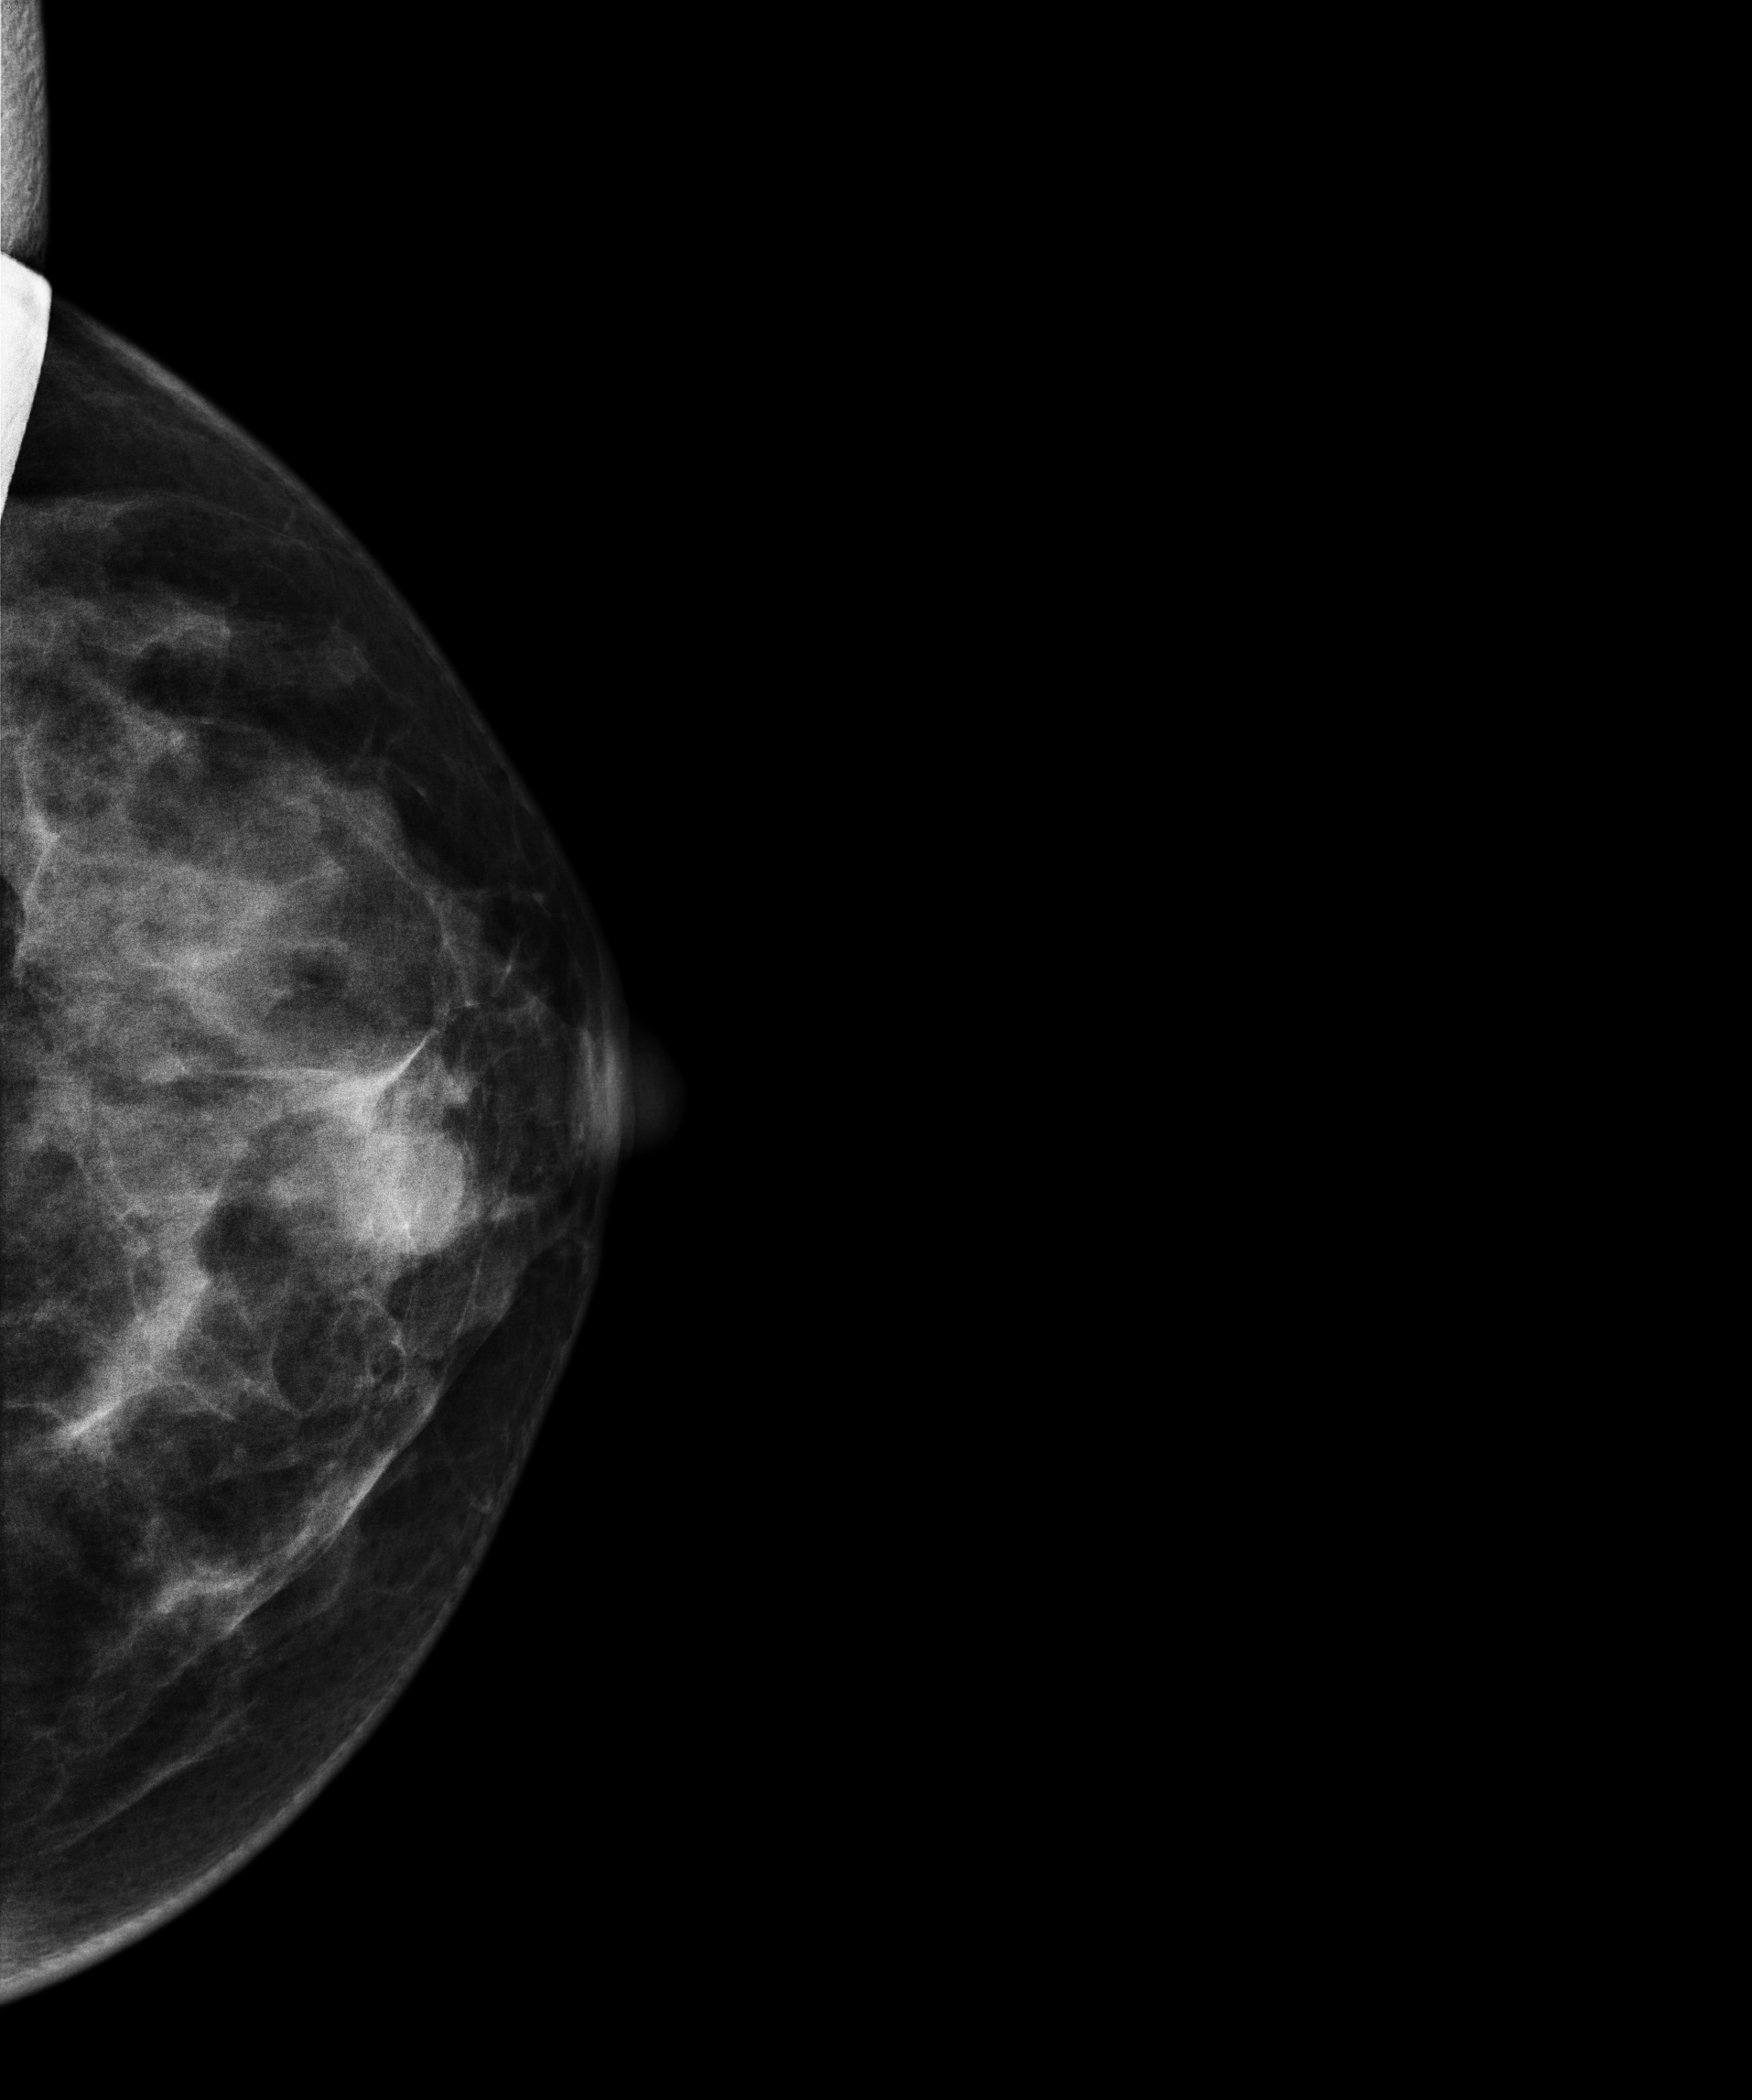
Mammogram, left breast, cranio-caudal view. 39 y/o patient.
This breast has a mass, histologically confirmed malignant. Molecular subtype: luminal B.